Left-breast mammogram, MLO. 34 y/o patient.
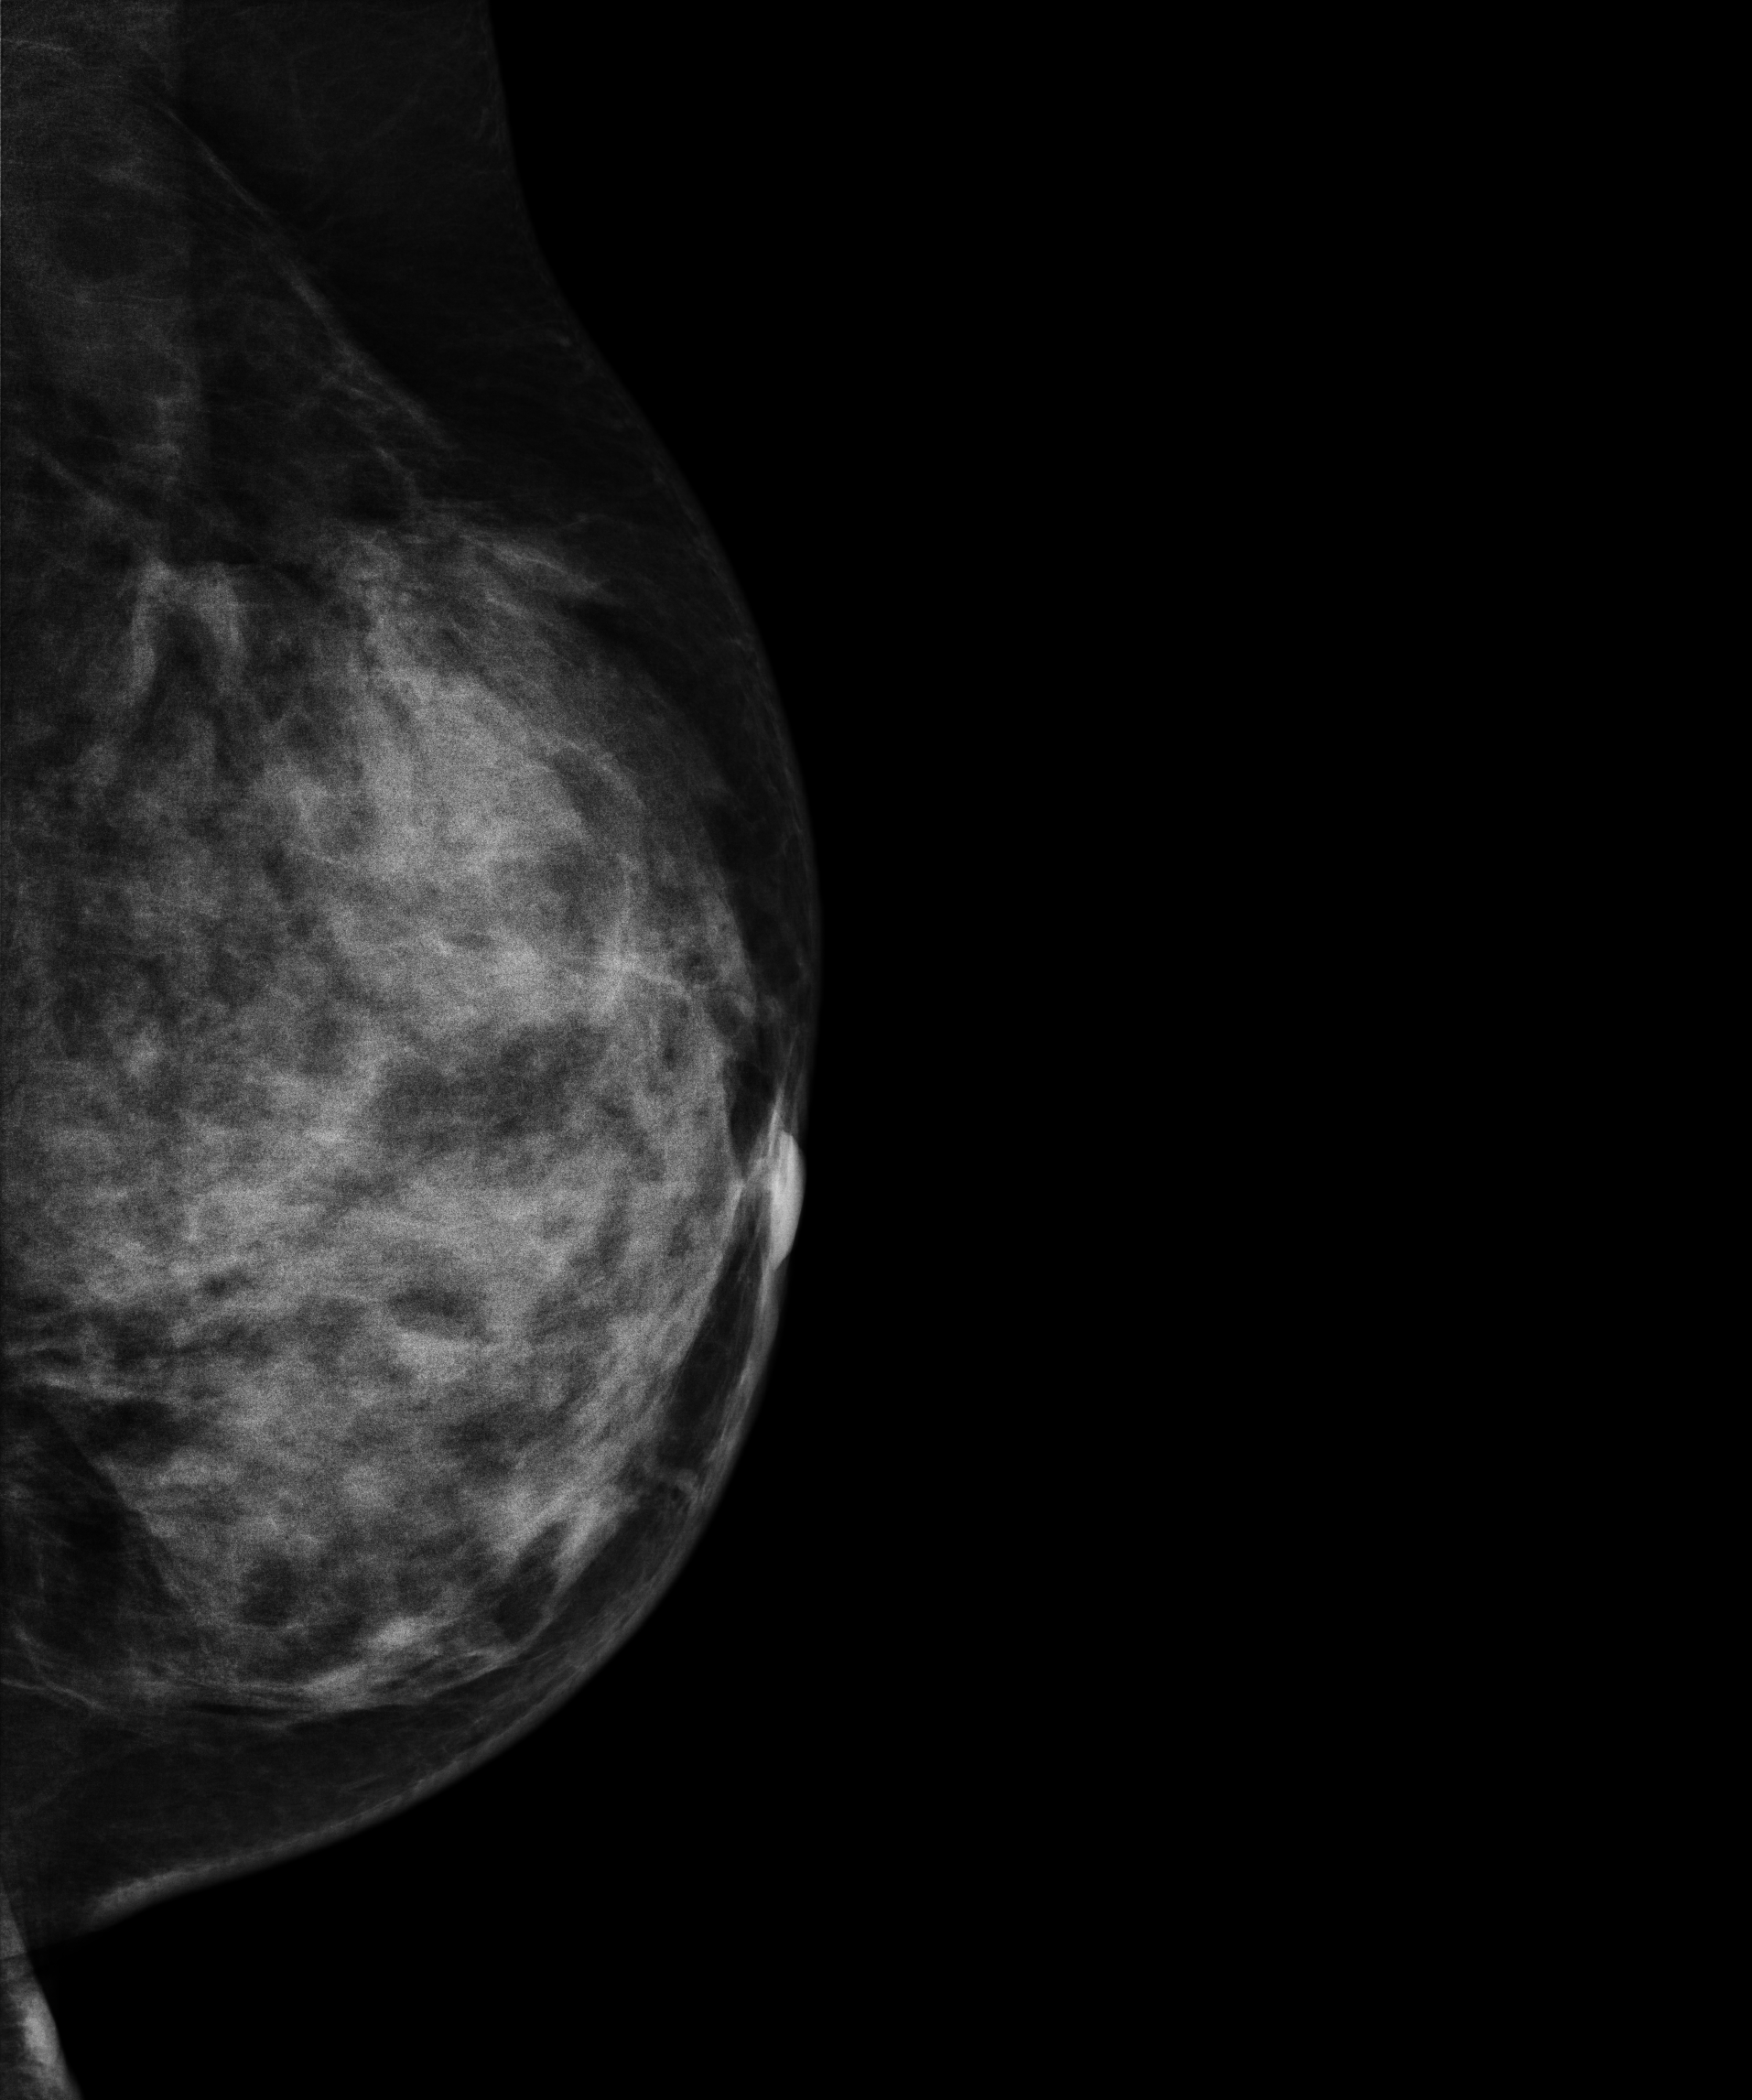
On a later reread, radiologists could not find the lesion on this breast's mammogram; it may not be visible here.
This breast has a mass, biopsy-confirmed malignant. Molecular subtype: luminal B.